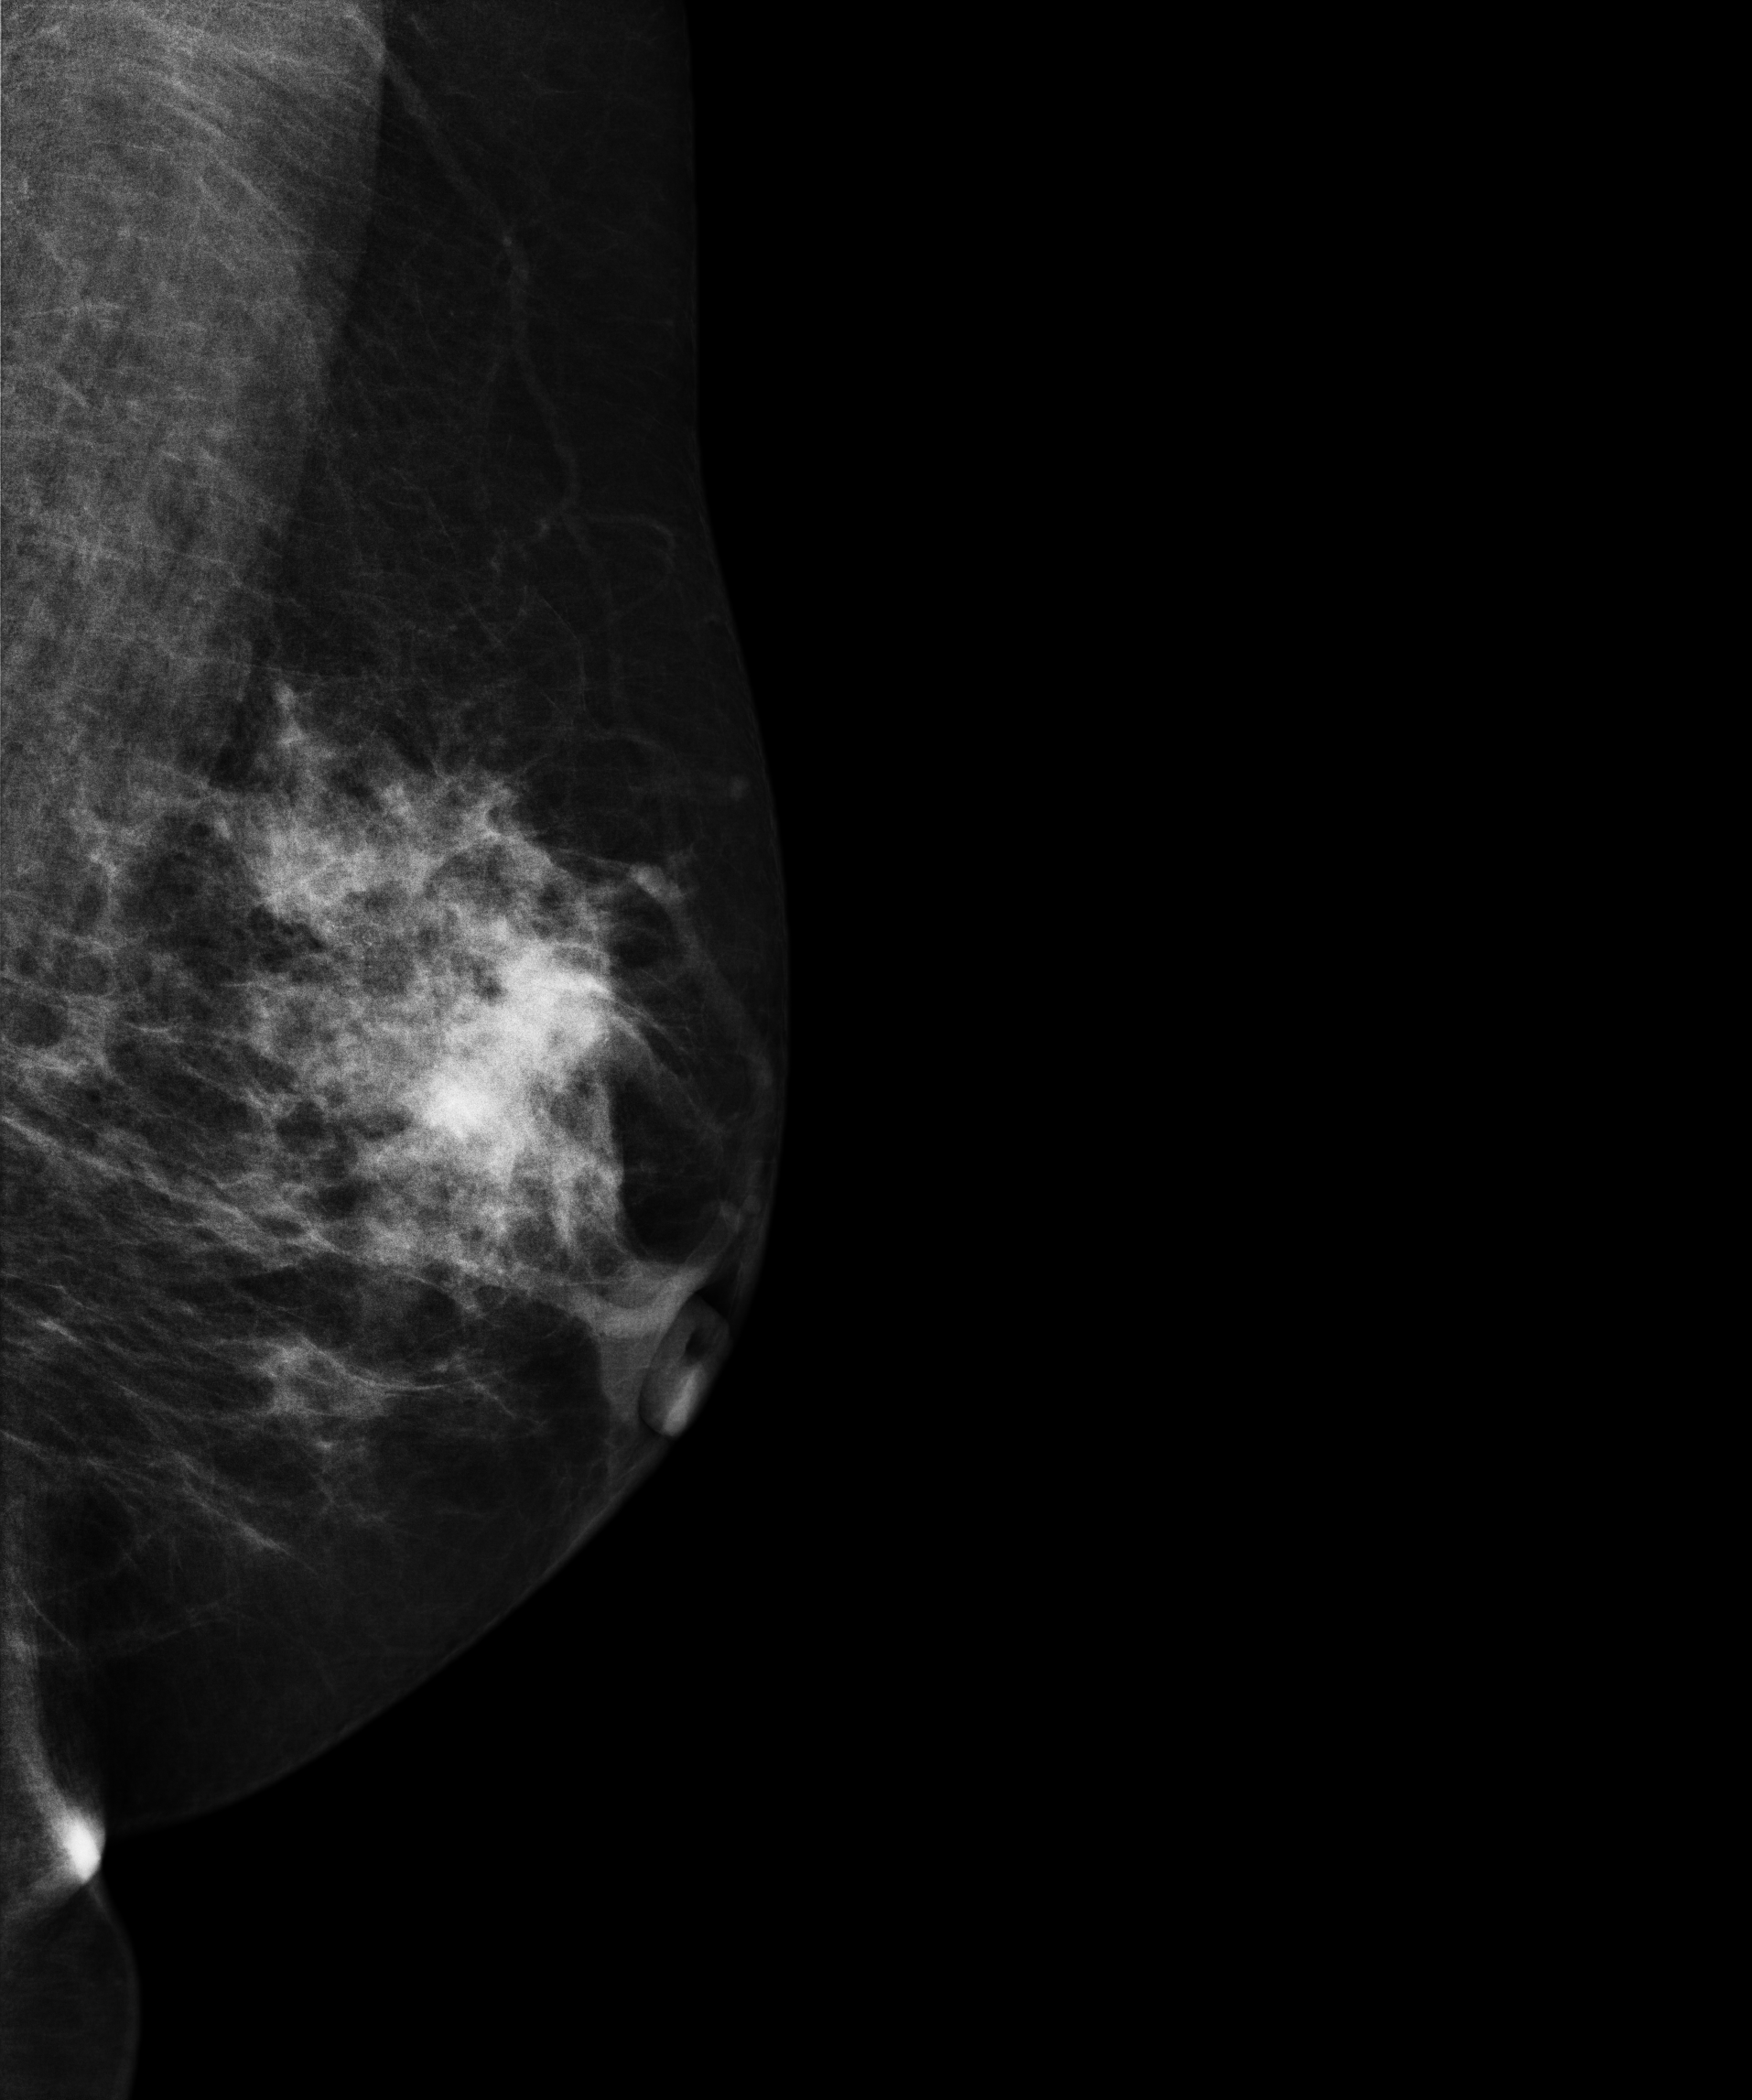
Medio-lateral oblique mammogram of the left breast. 55-year-old patient.
This breast has a mass, histologically confirmed malignant.